Left-breast mammogram, medio-lateral oblique. Patient age 34.
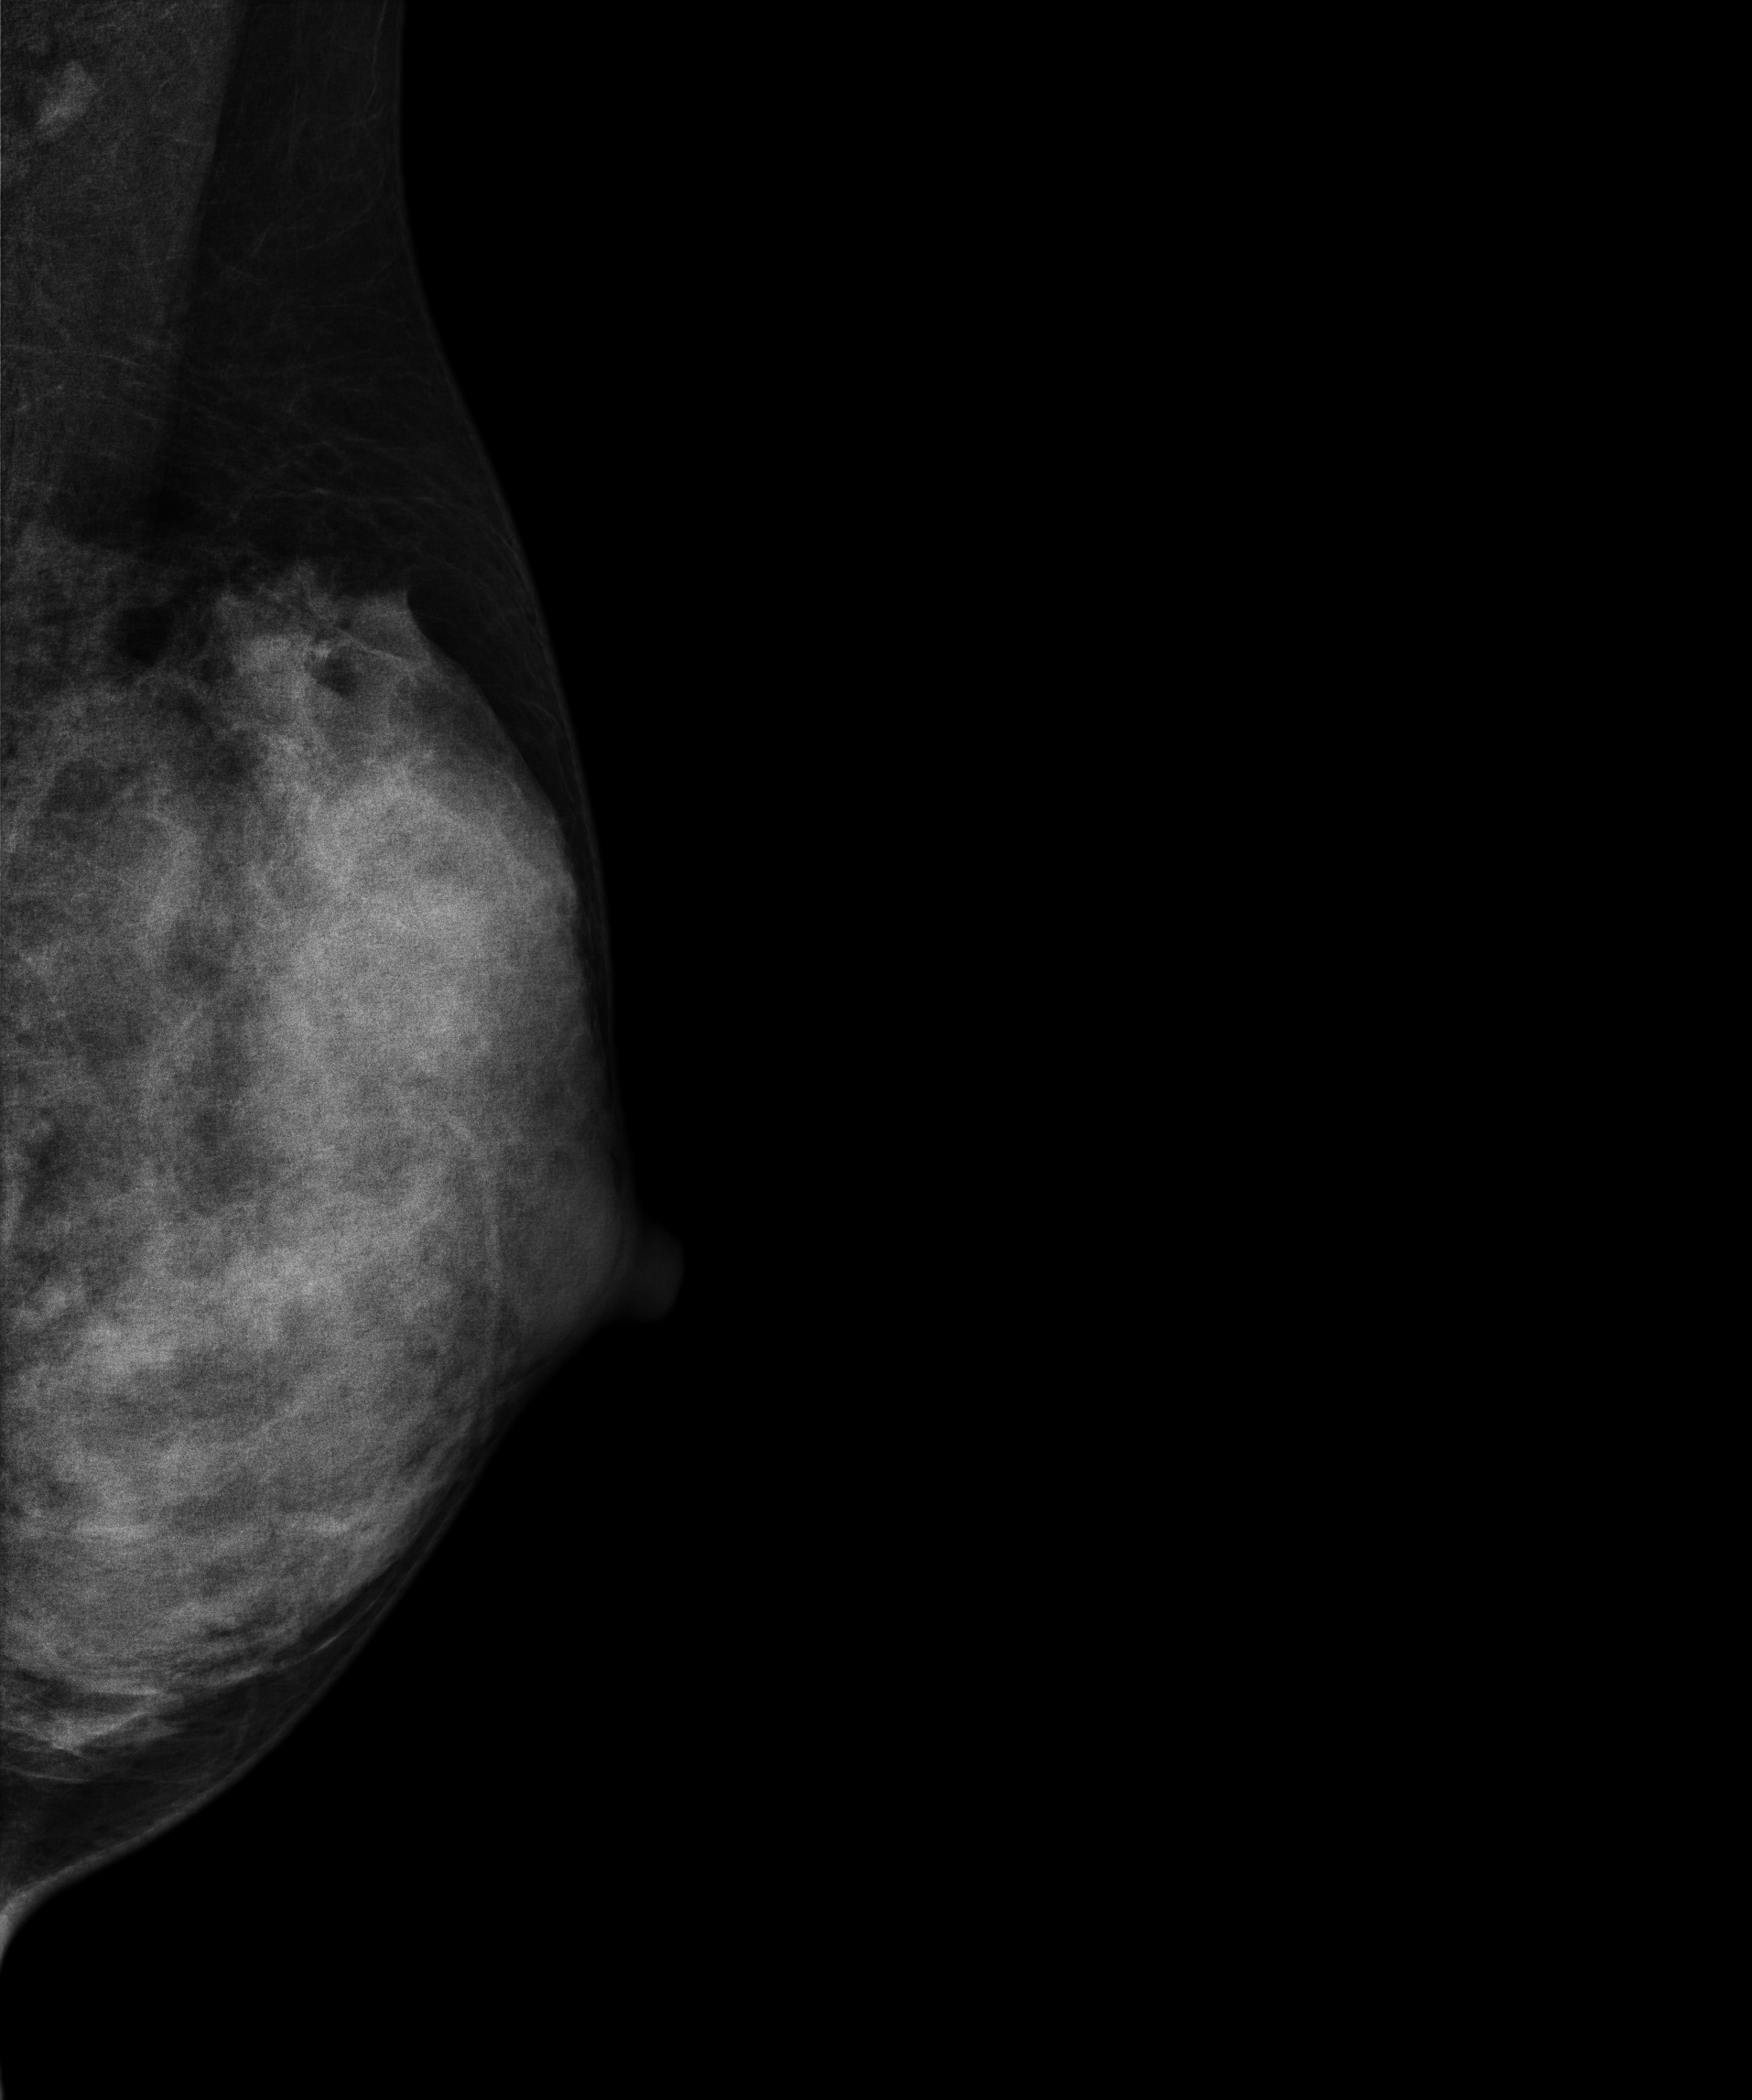
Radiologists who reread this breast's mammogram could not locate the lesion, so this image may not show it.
This breast has a mass, pathology-confirmed benign.